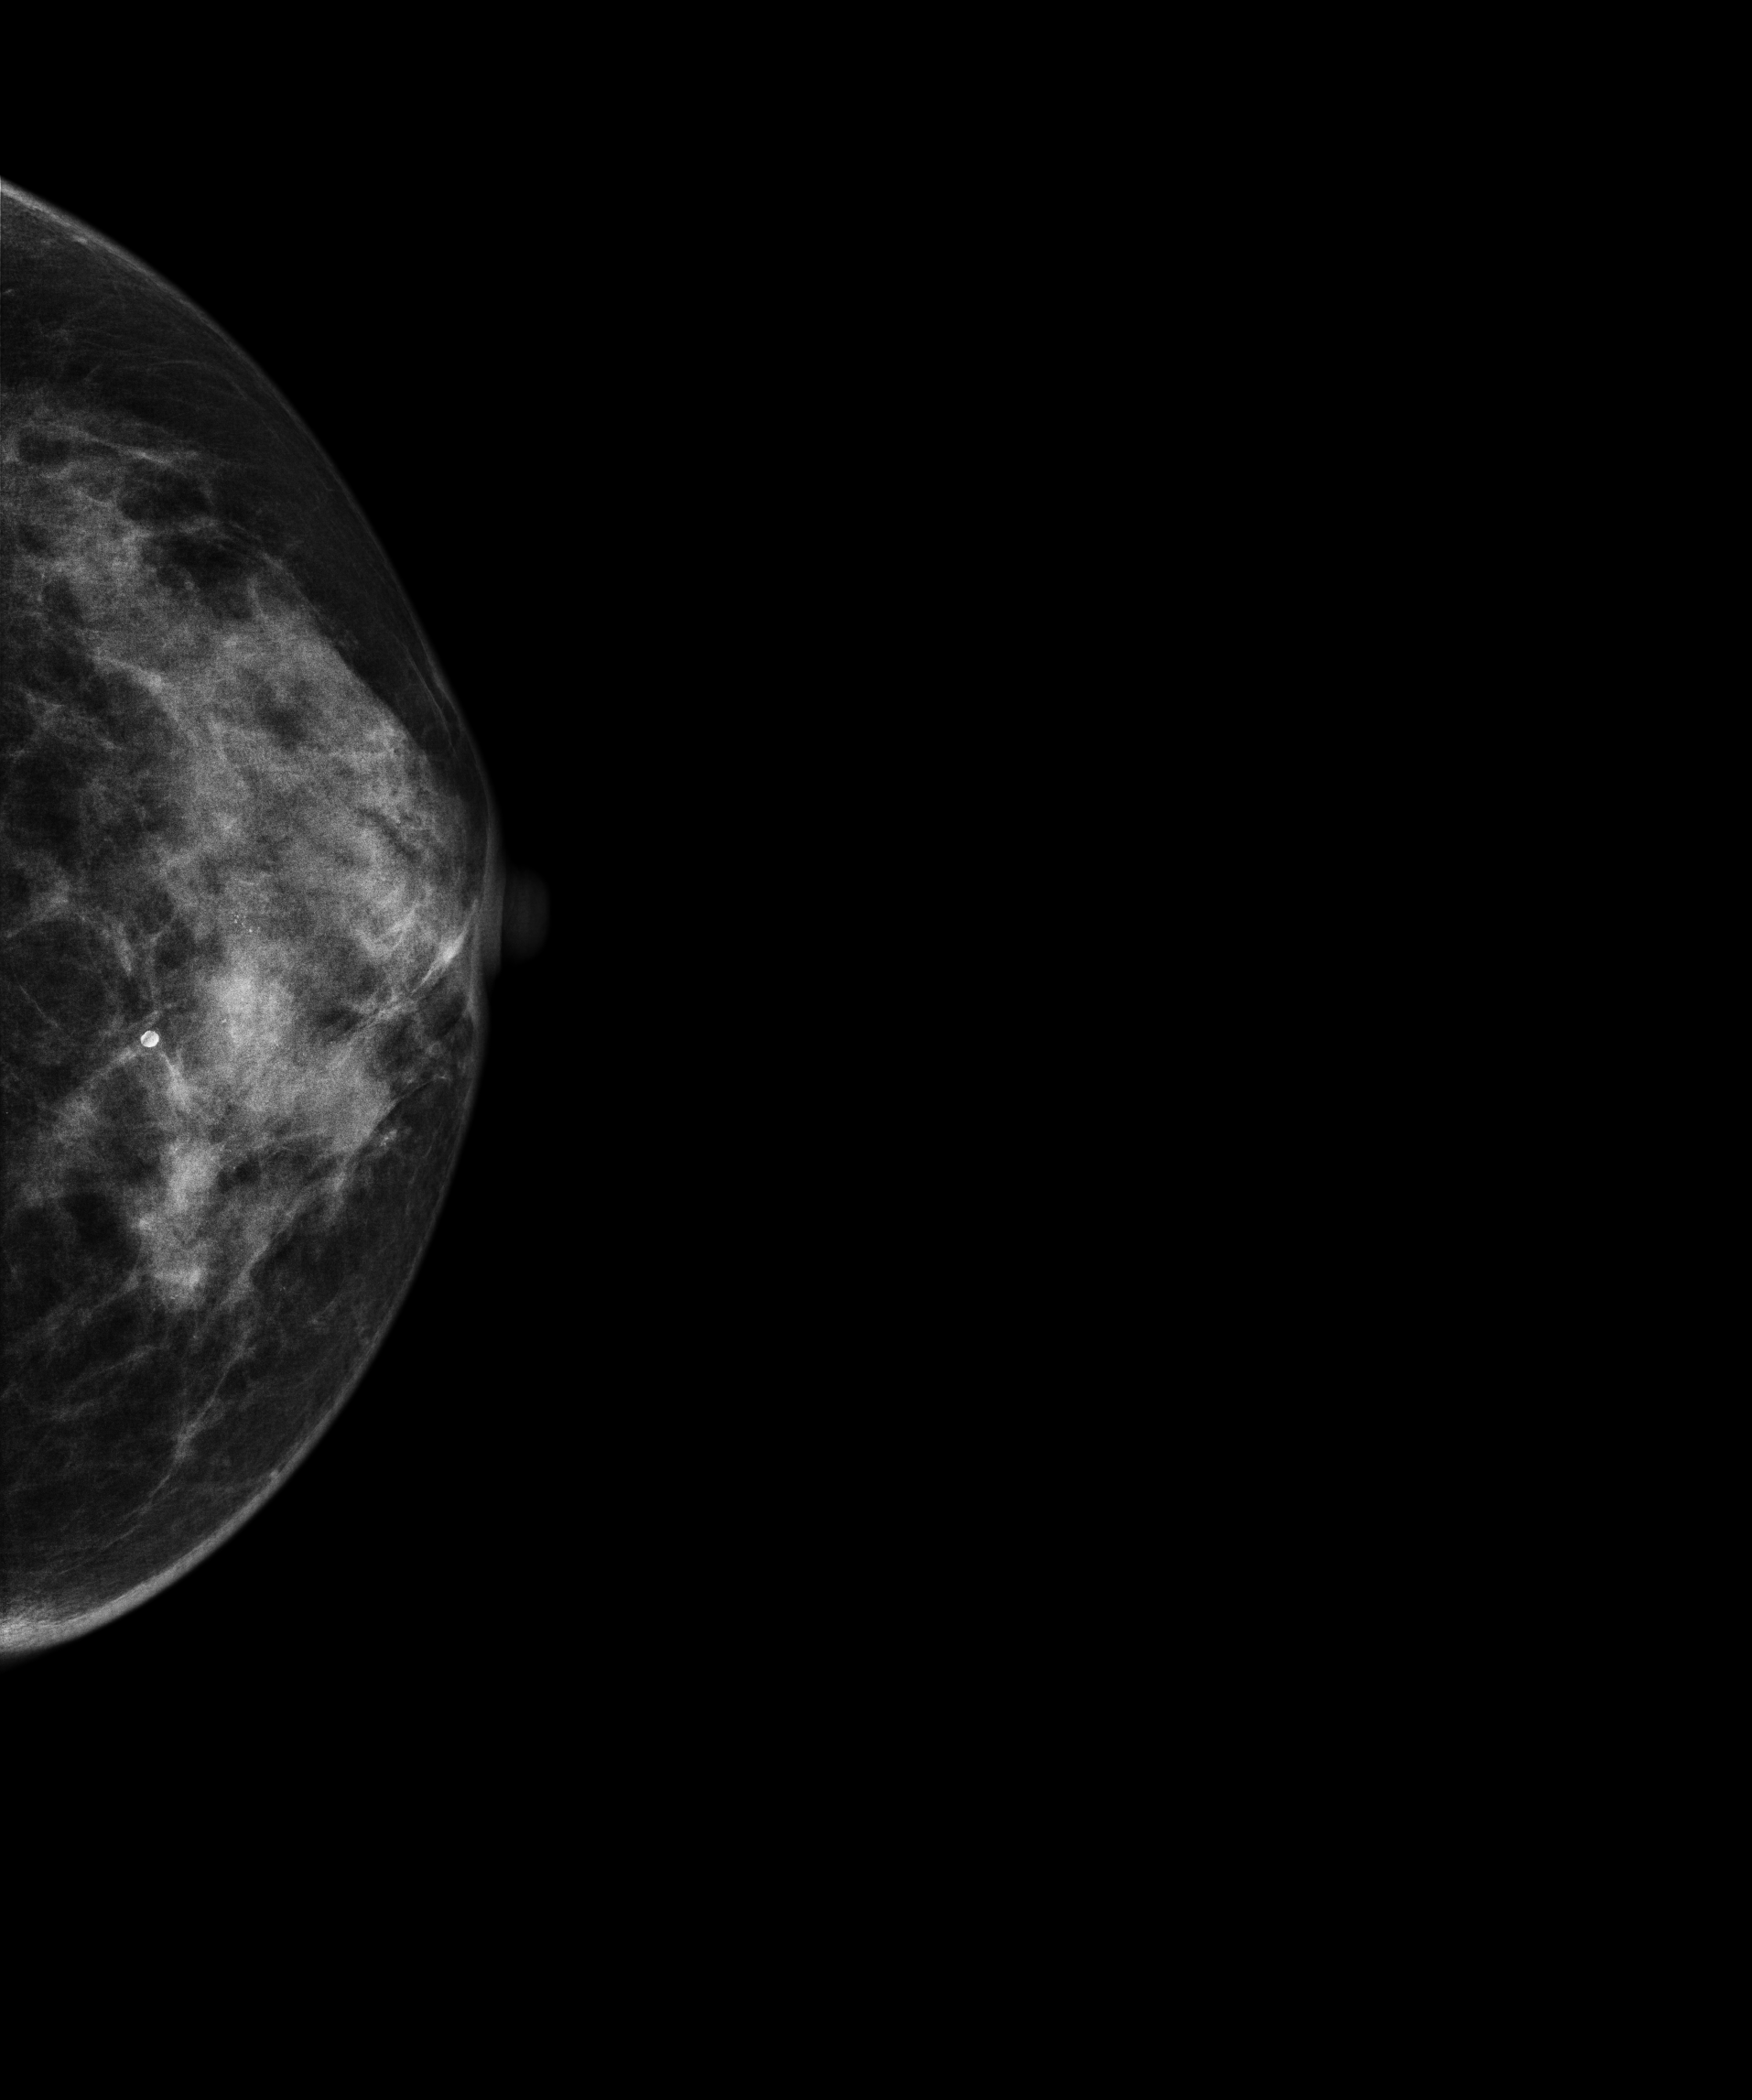
Mammogram, left breast, MLO view. Patient age 60.
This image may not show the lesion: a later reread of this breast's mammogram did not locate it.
This breast has calcifications, biopsy-confirmed malignant. Molecular subtype: luminal A.